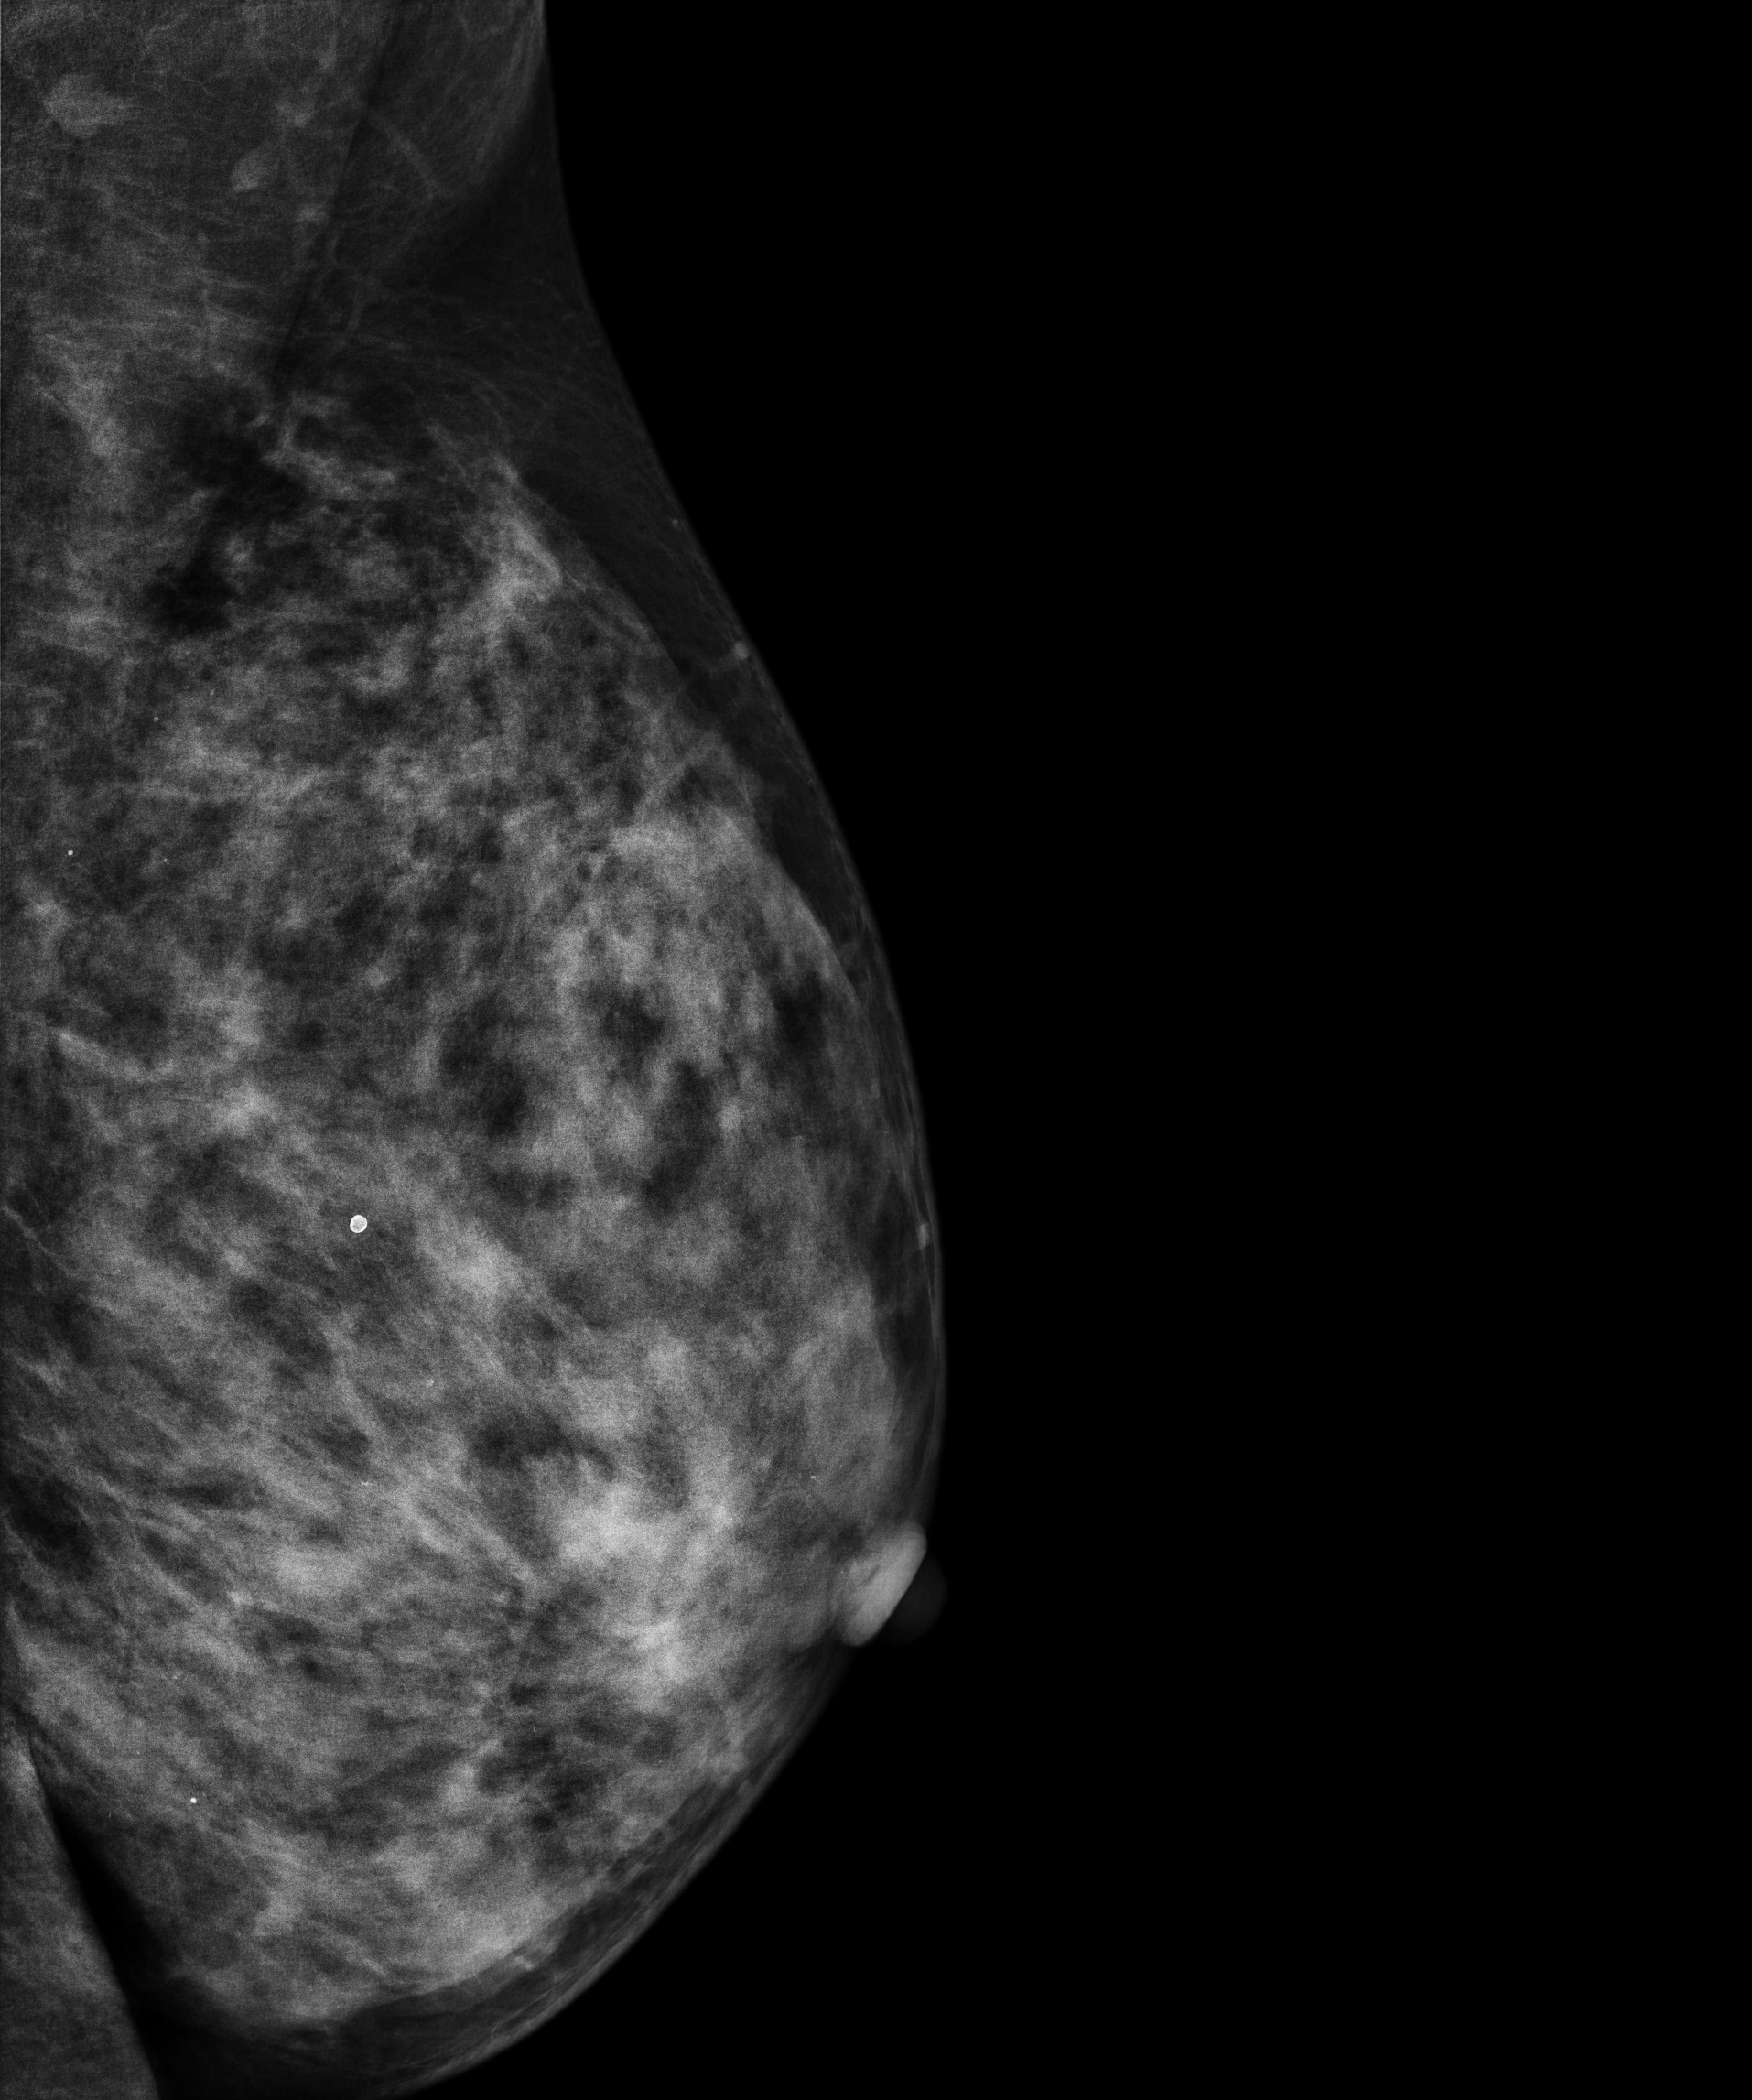
Mammogram, left breast, medio-lateral oblique view. Patient age 46.
This breast has a mass, histologically confirmed malignant. Molecular subtype: HER2-enriched.